Medio-lateral oblique mammogram of the left breast. 36 y/o patient.
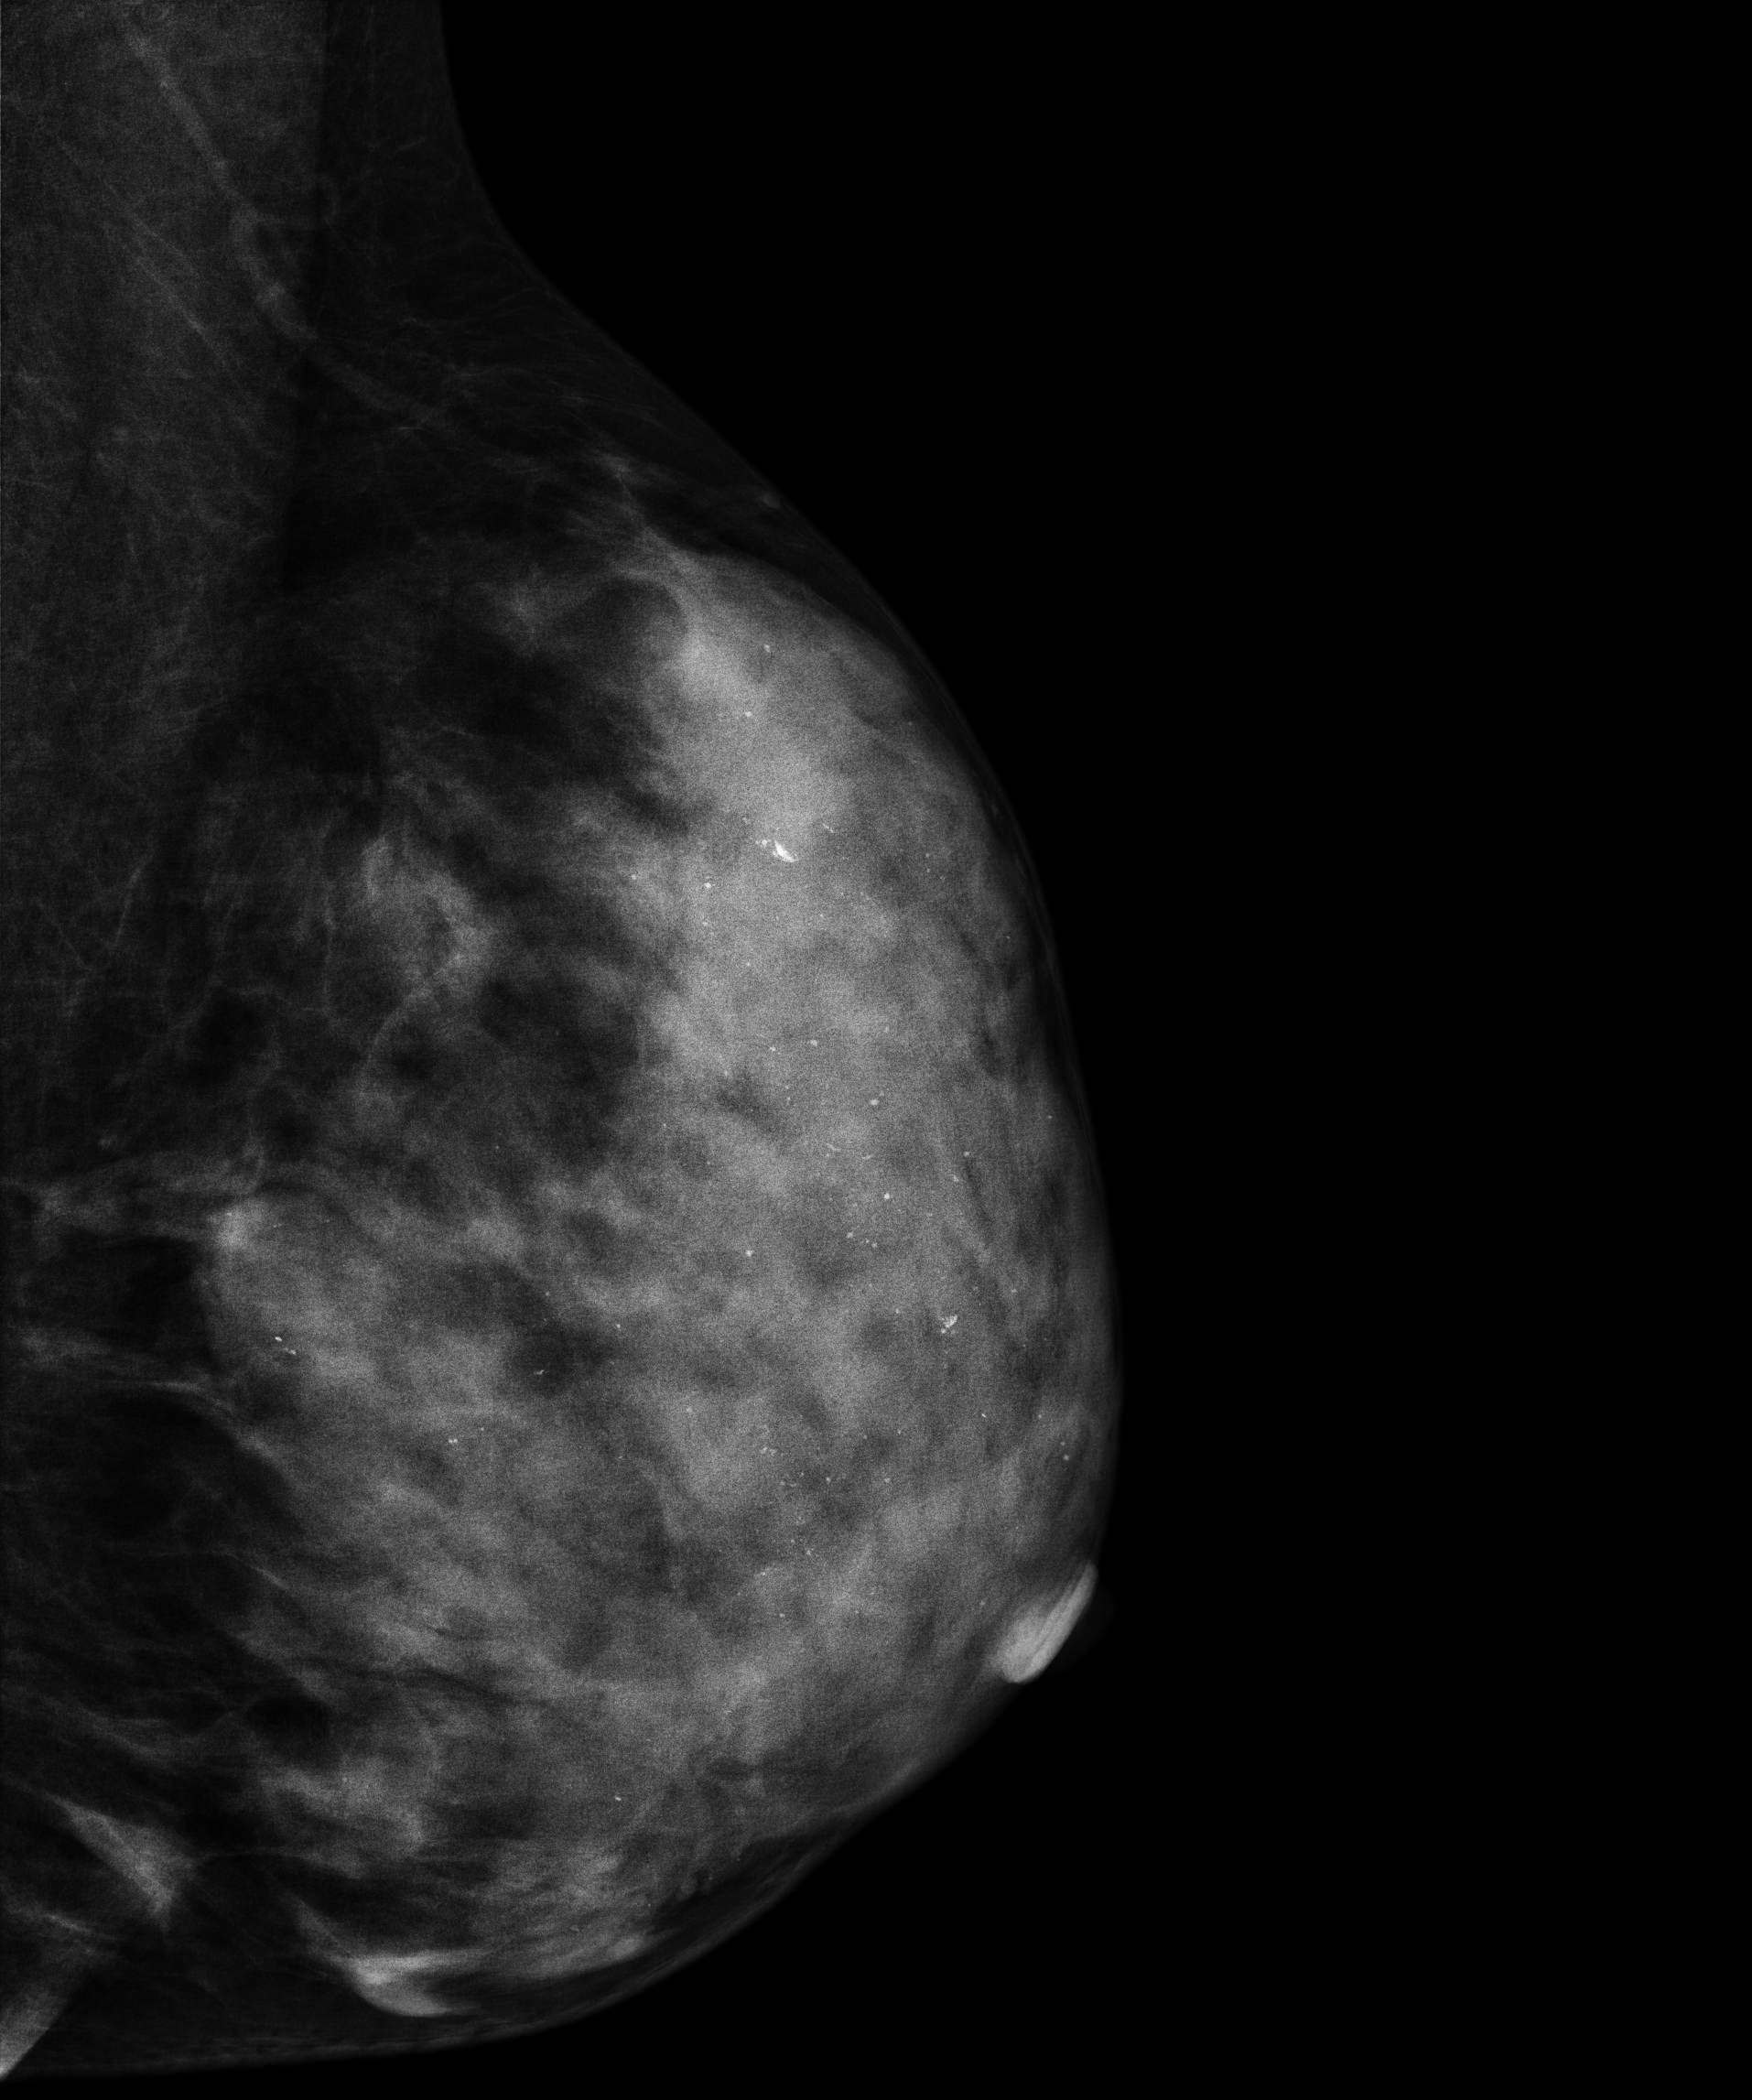
This breast has calcifications, pathology-confirmed benign.